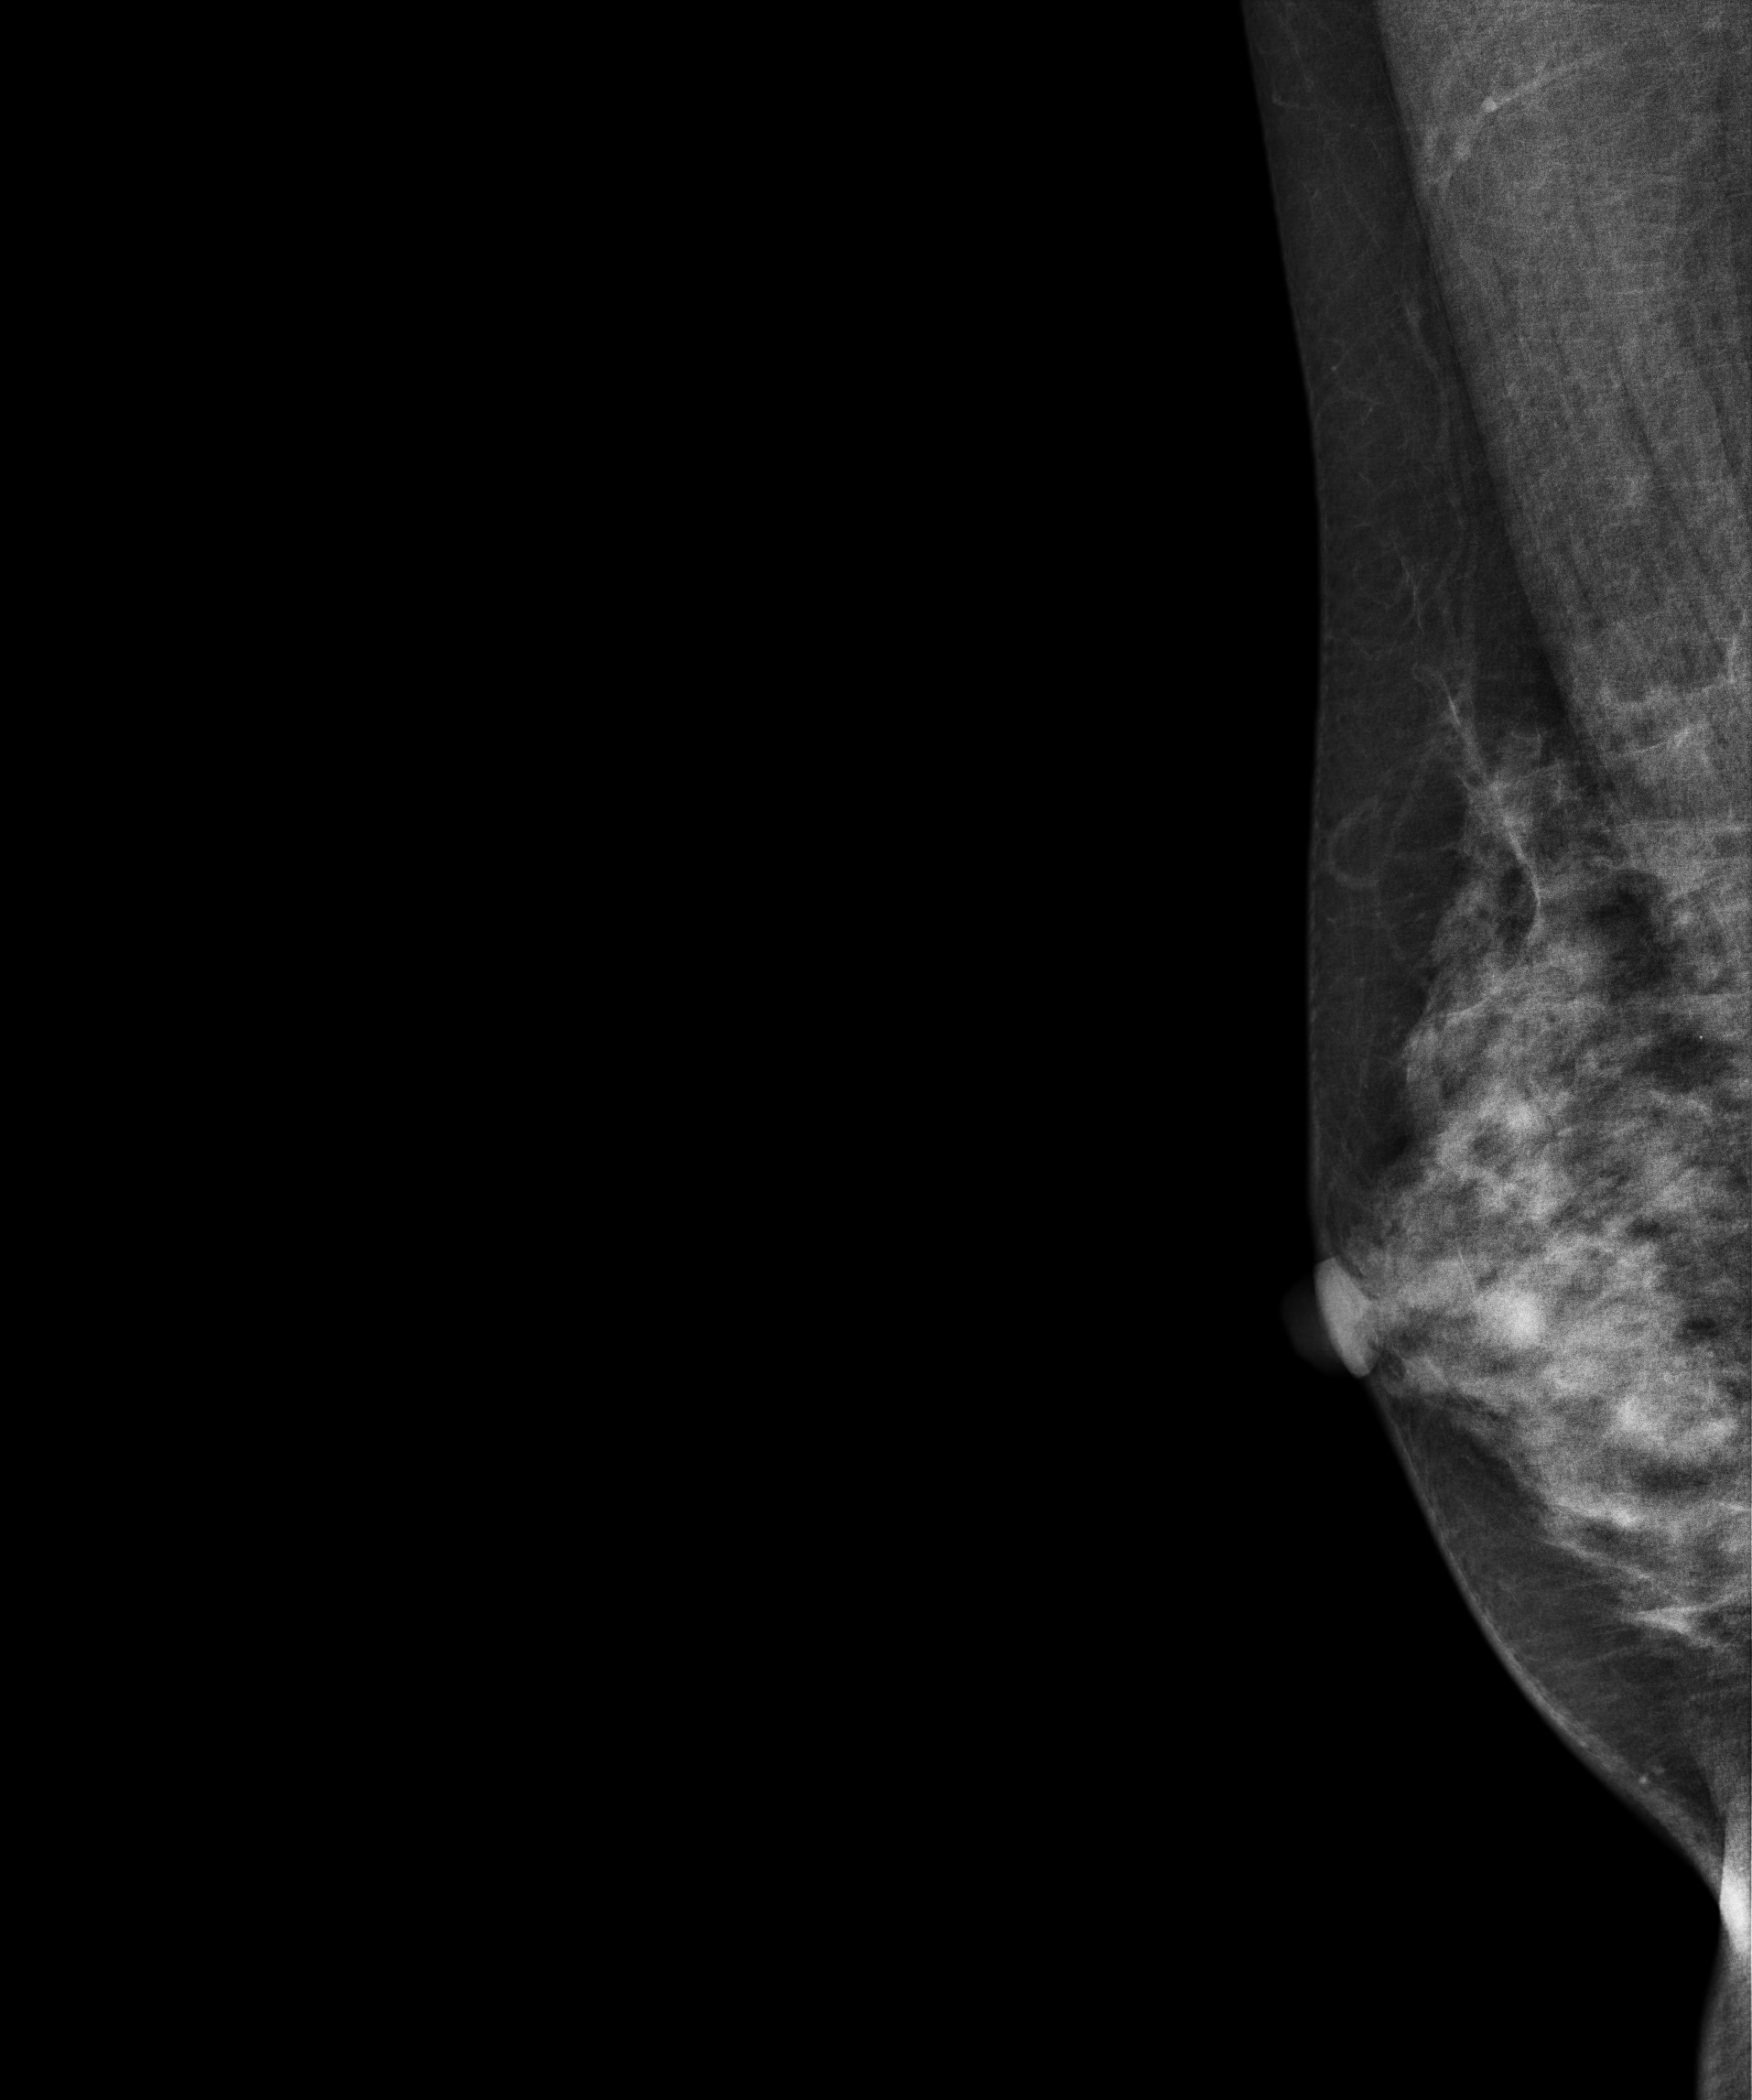
Right-breast mammogram, medio-lateral oblique. Patient age 44.
Contralateral breast — no documented abnormality on this side.